Mammogram, left breast, MLO view. 58-year-old patient.
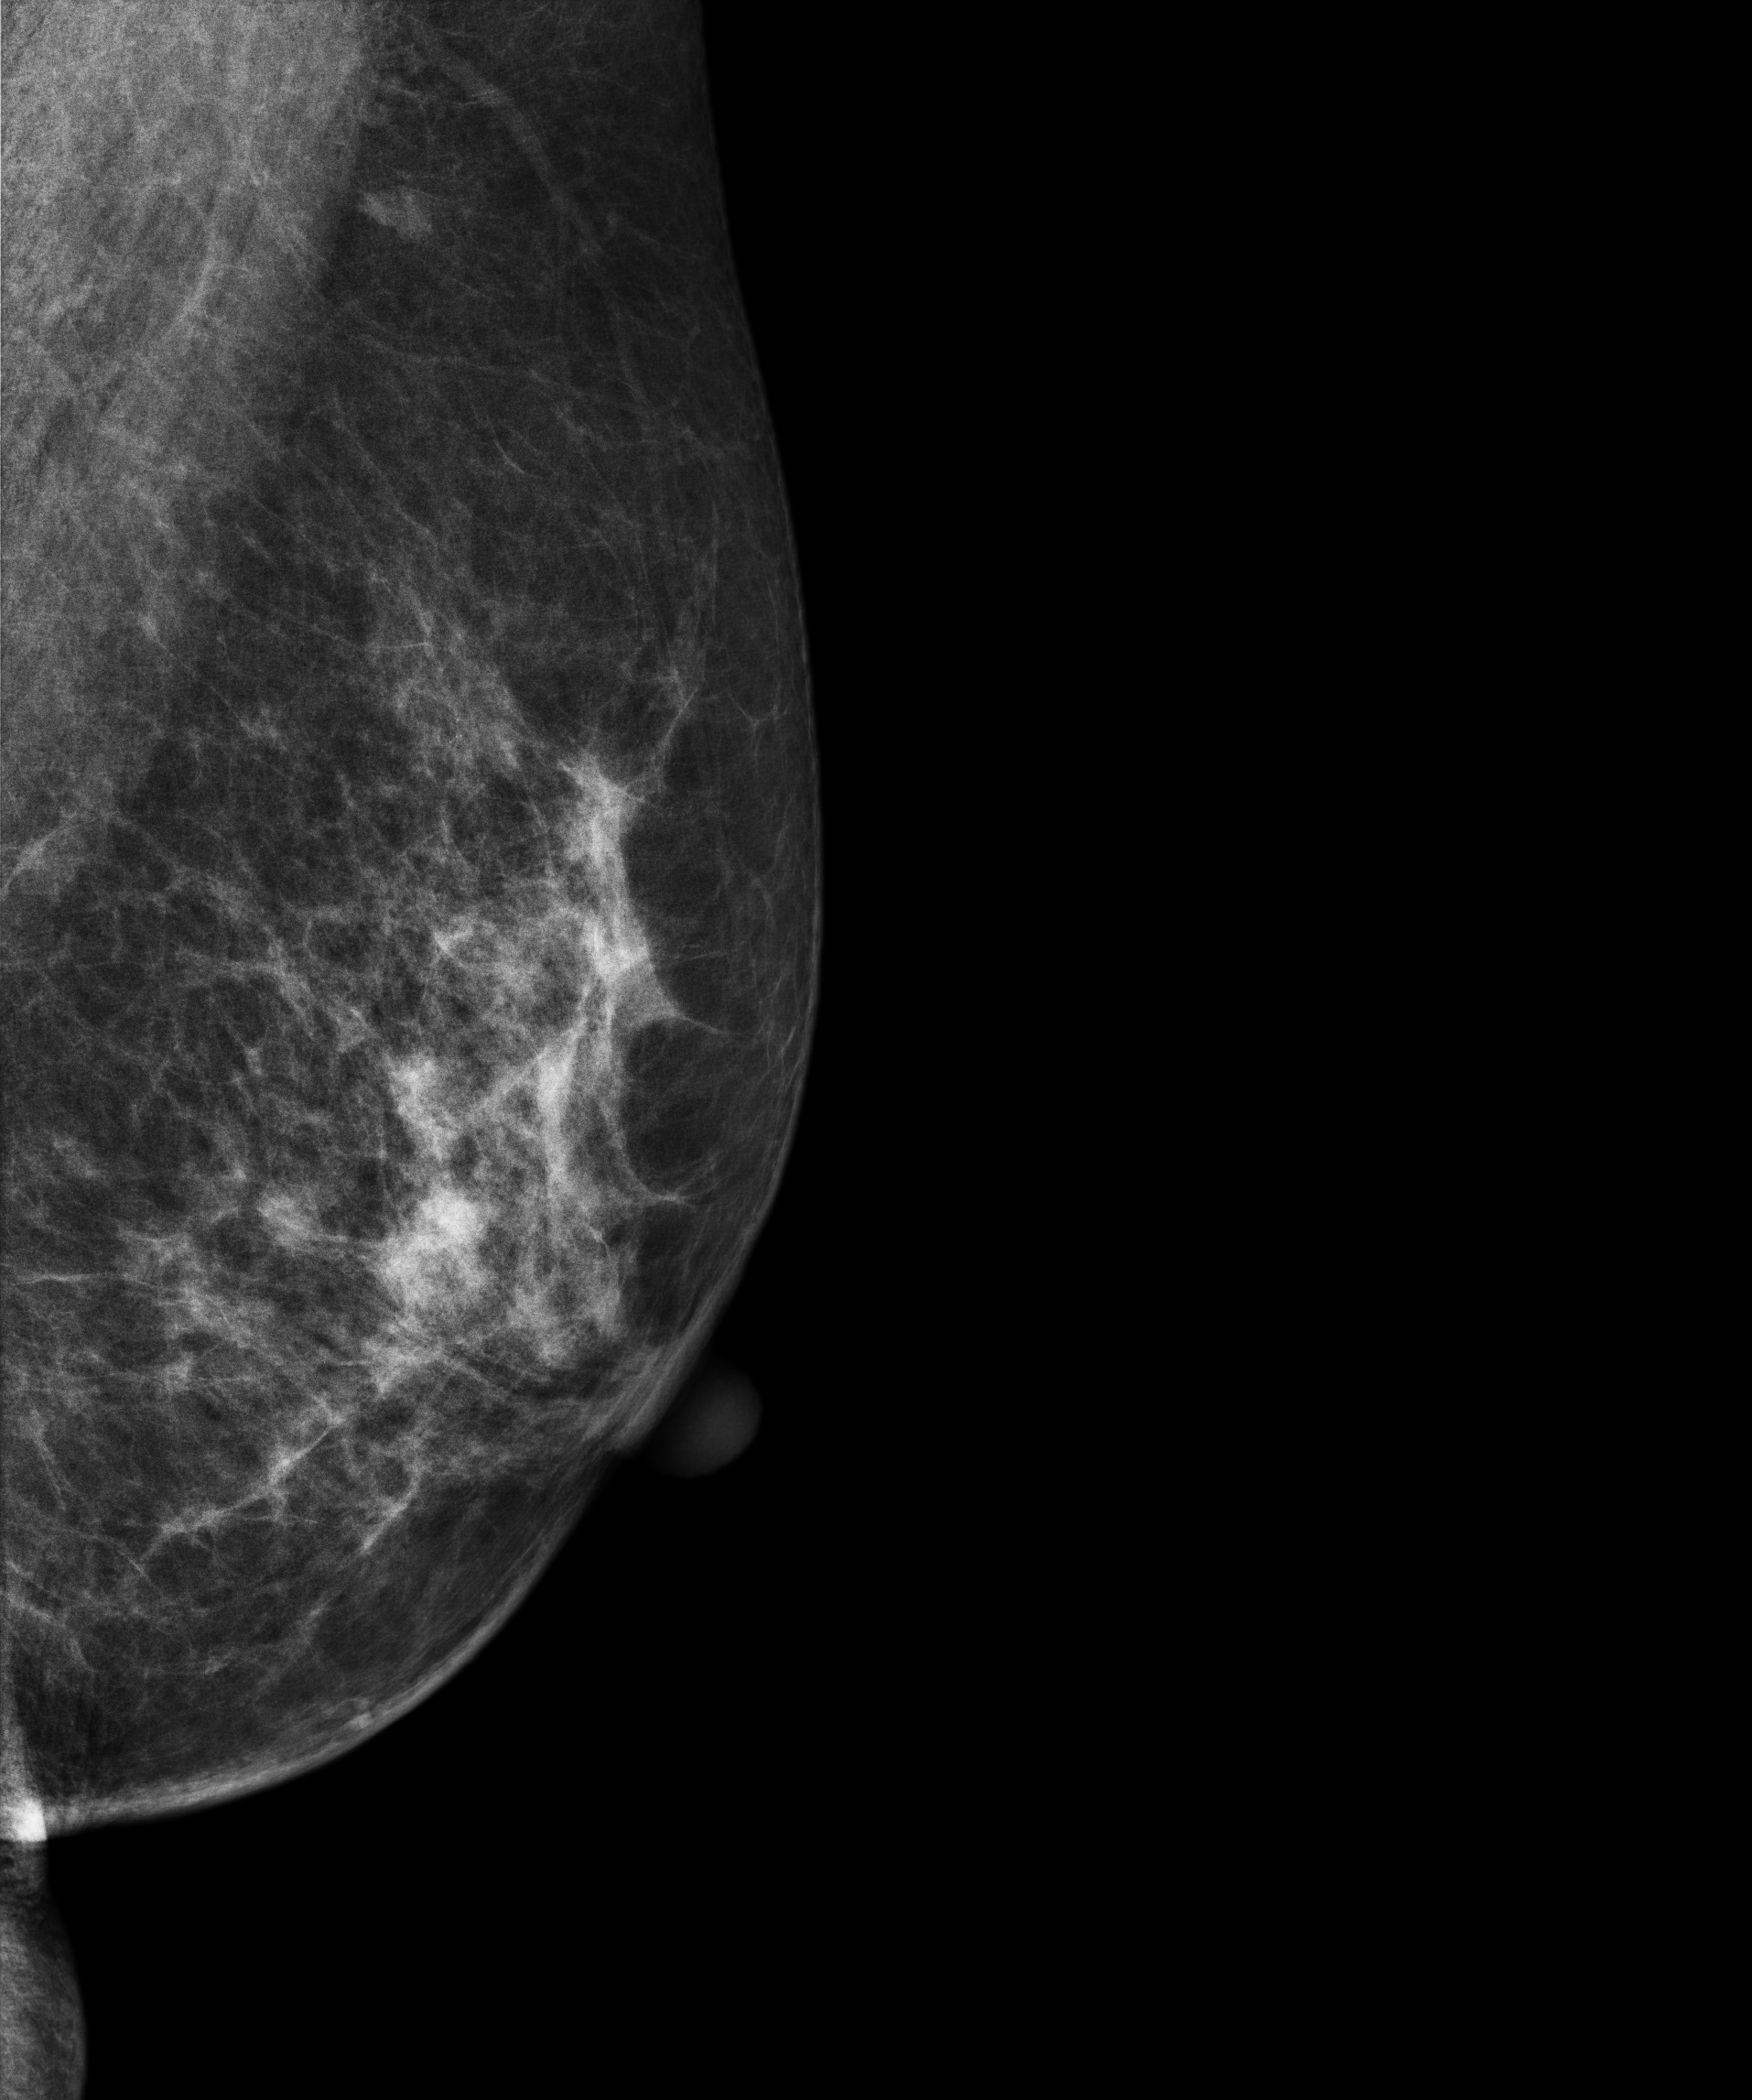
Contralateral breast — no documented abnormality on this side.